Mammogram — right medio-lateral oblique. 39-year-old patient.
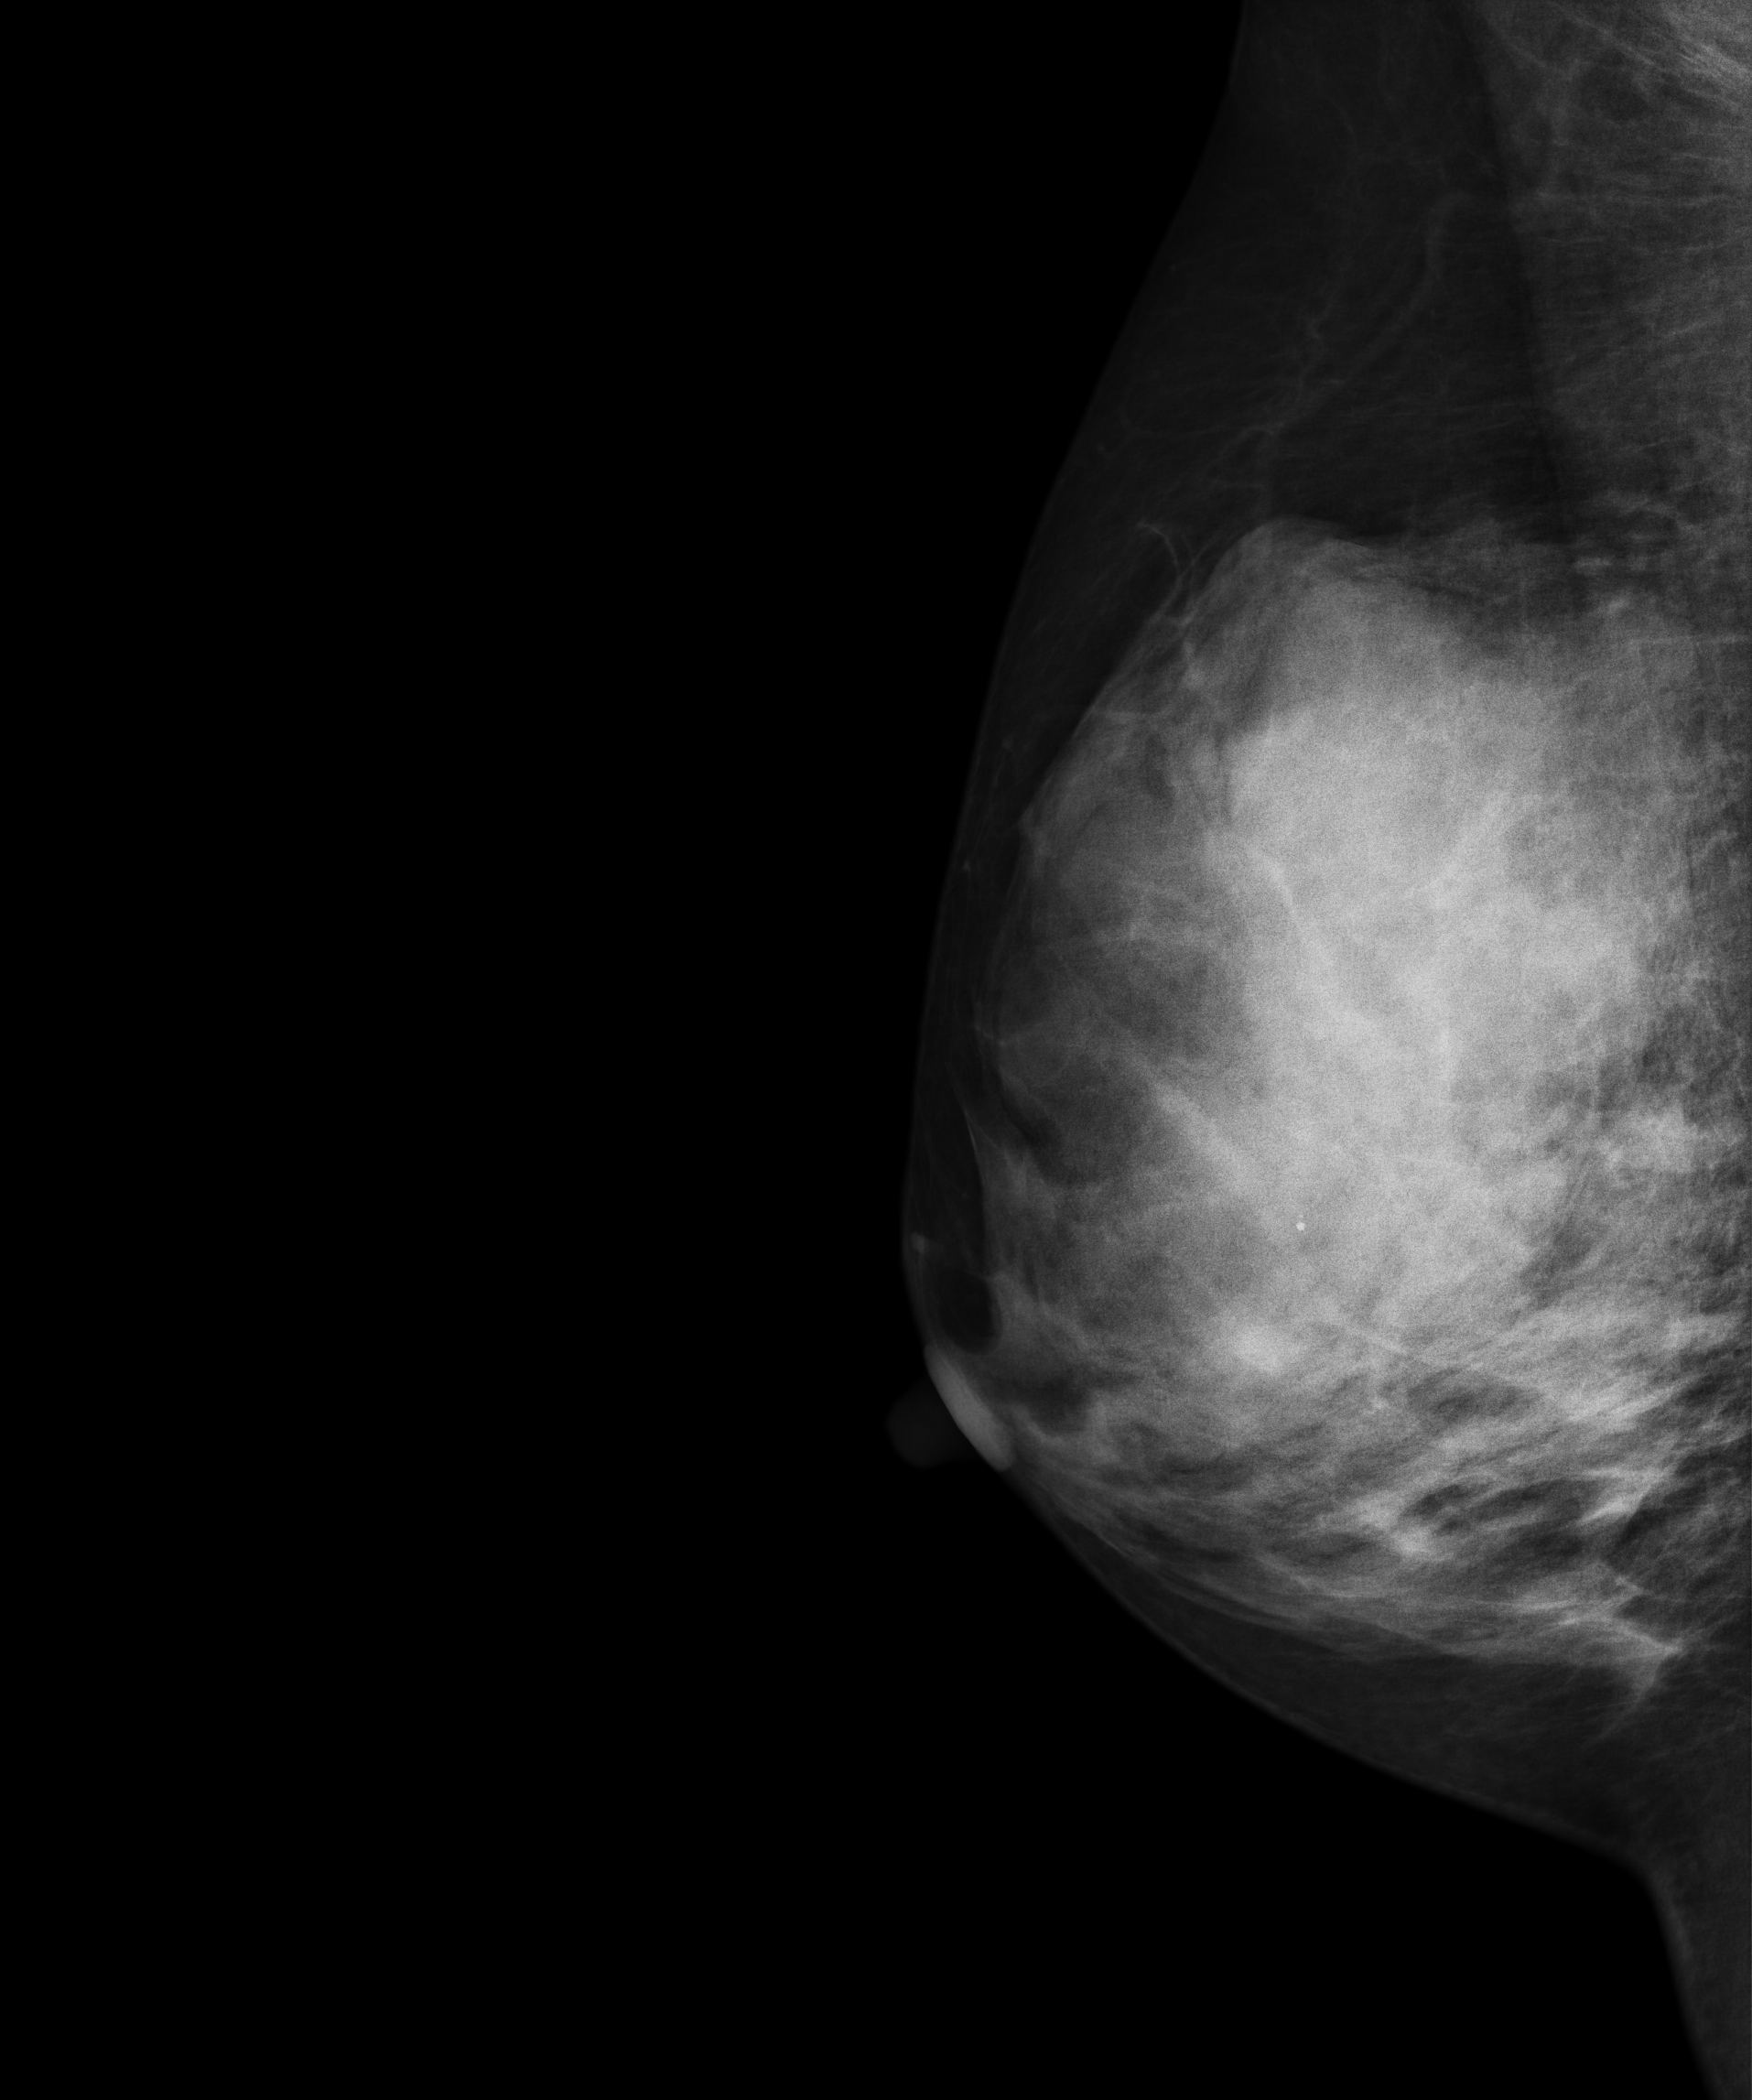
This breast has a mass and calcifications, pathology-confirmed benign.